Left-breast mammogram, CC. 47 y/o patient.
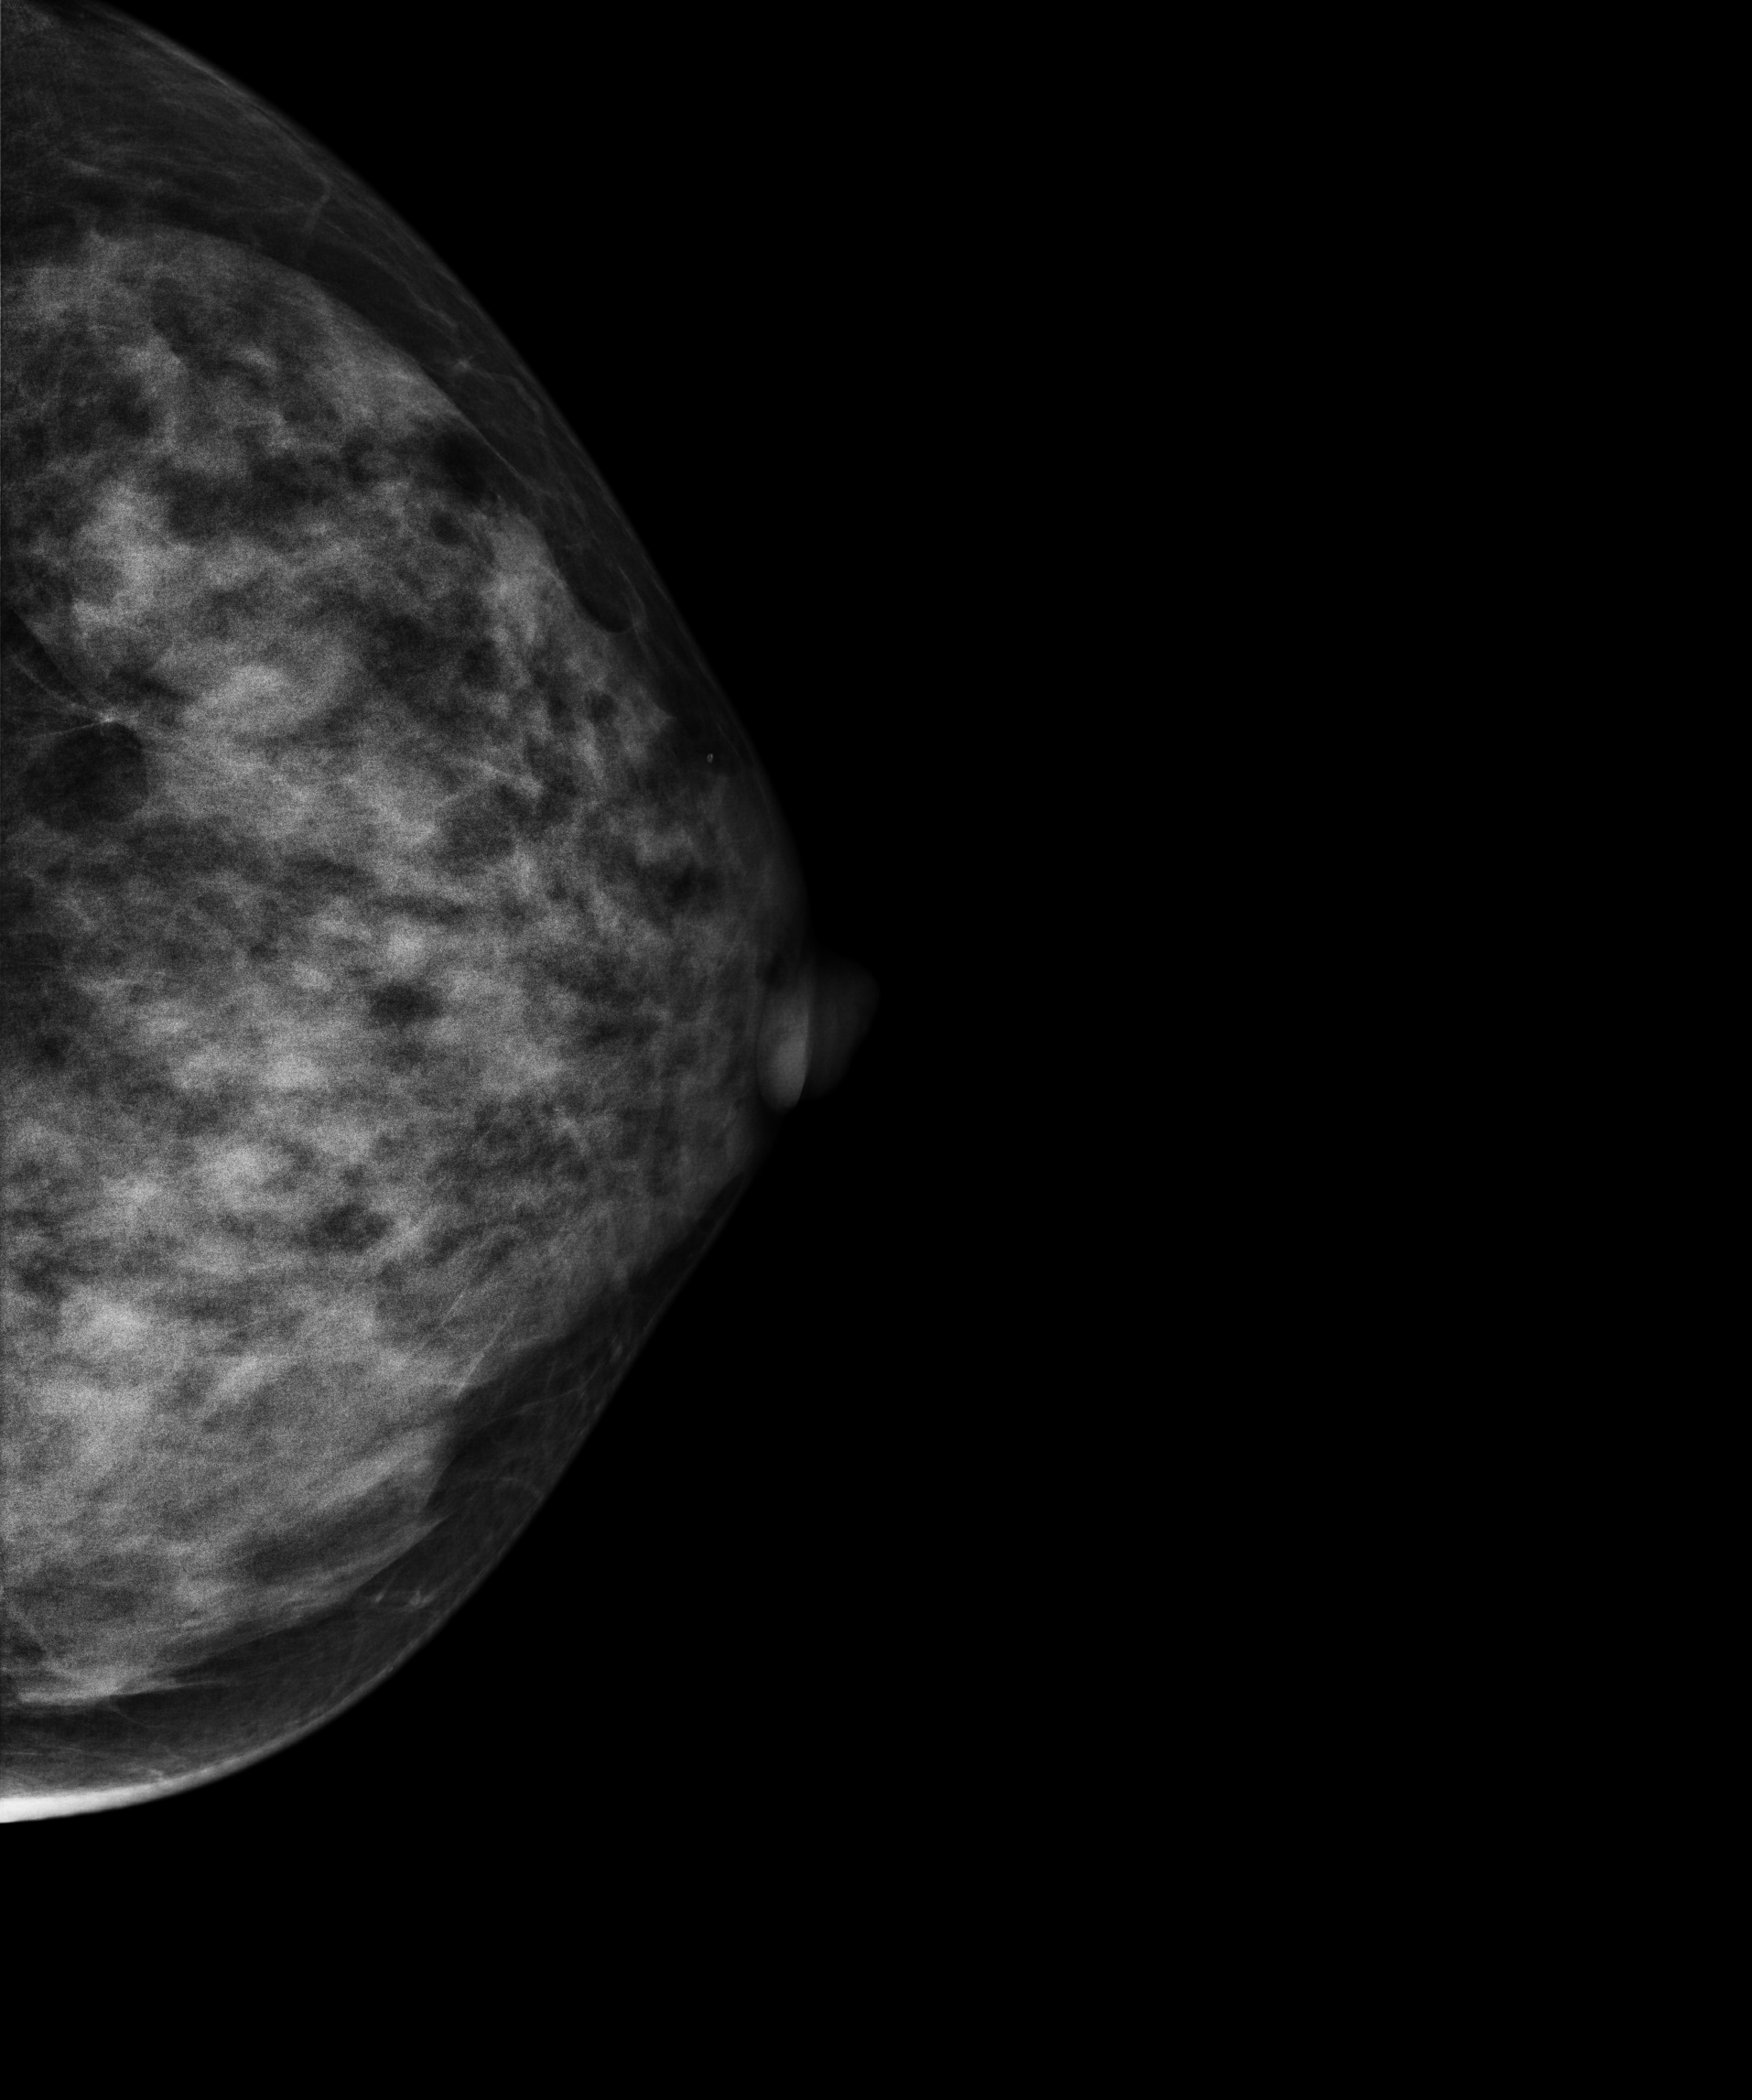
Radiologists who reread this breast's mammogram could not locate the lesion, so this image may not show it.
This breast has a mass, histologically confirmed malignant. Molecular subtype: luminal A.